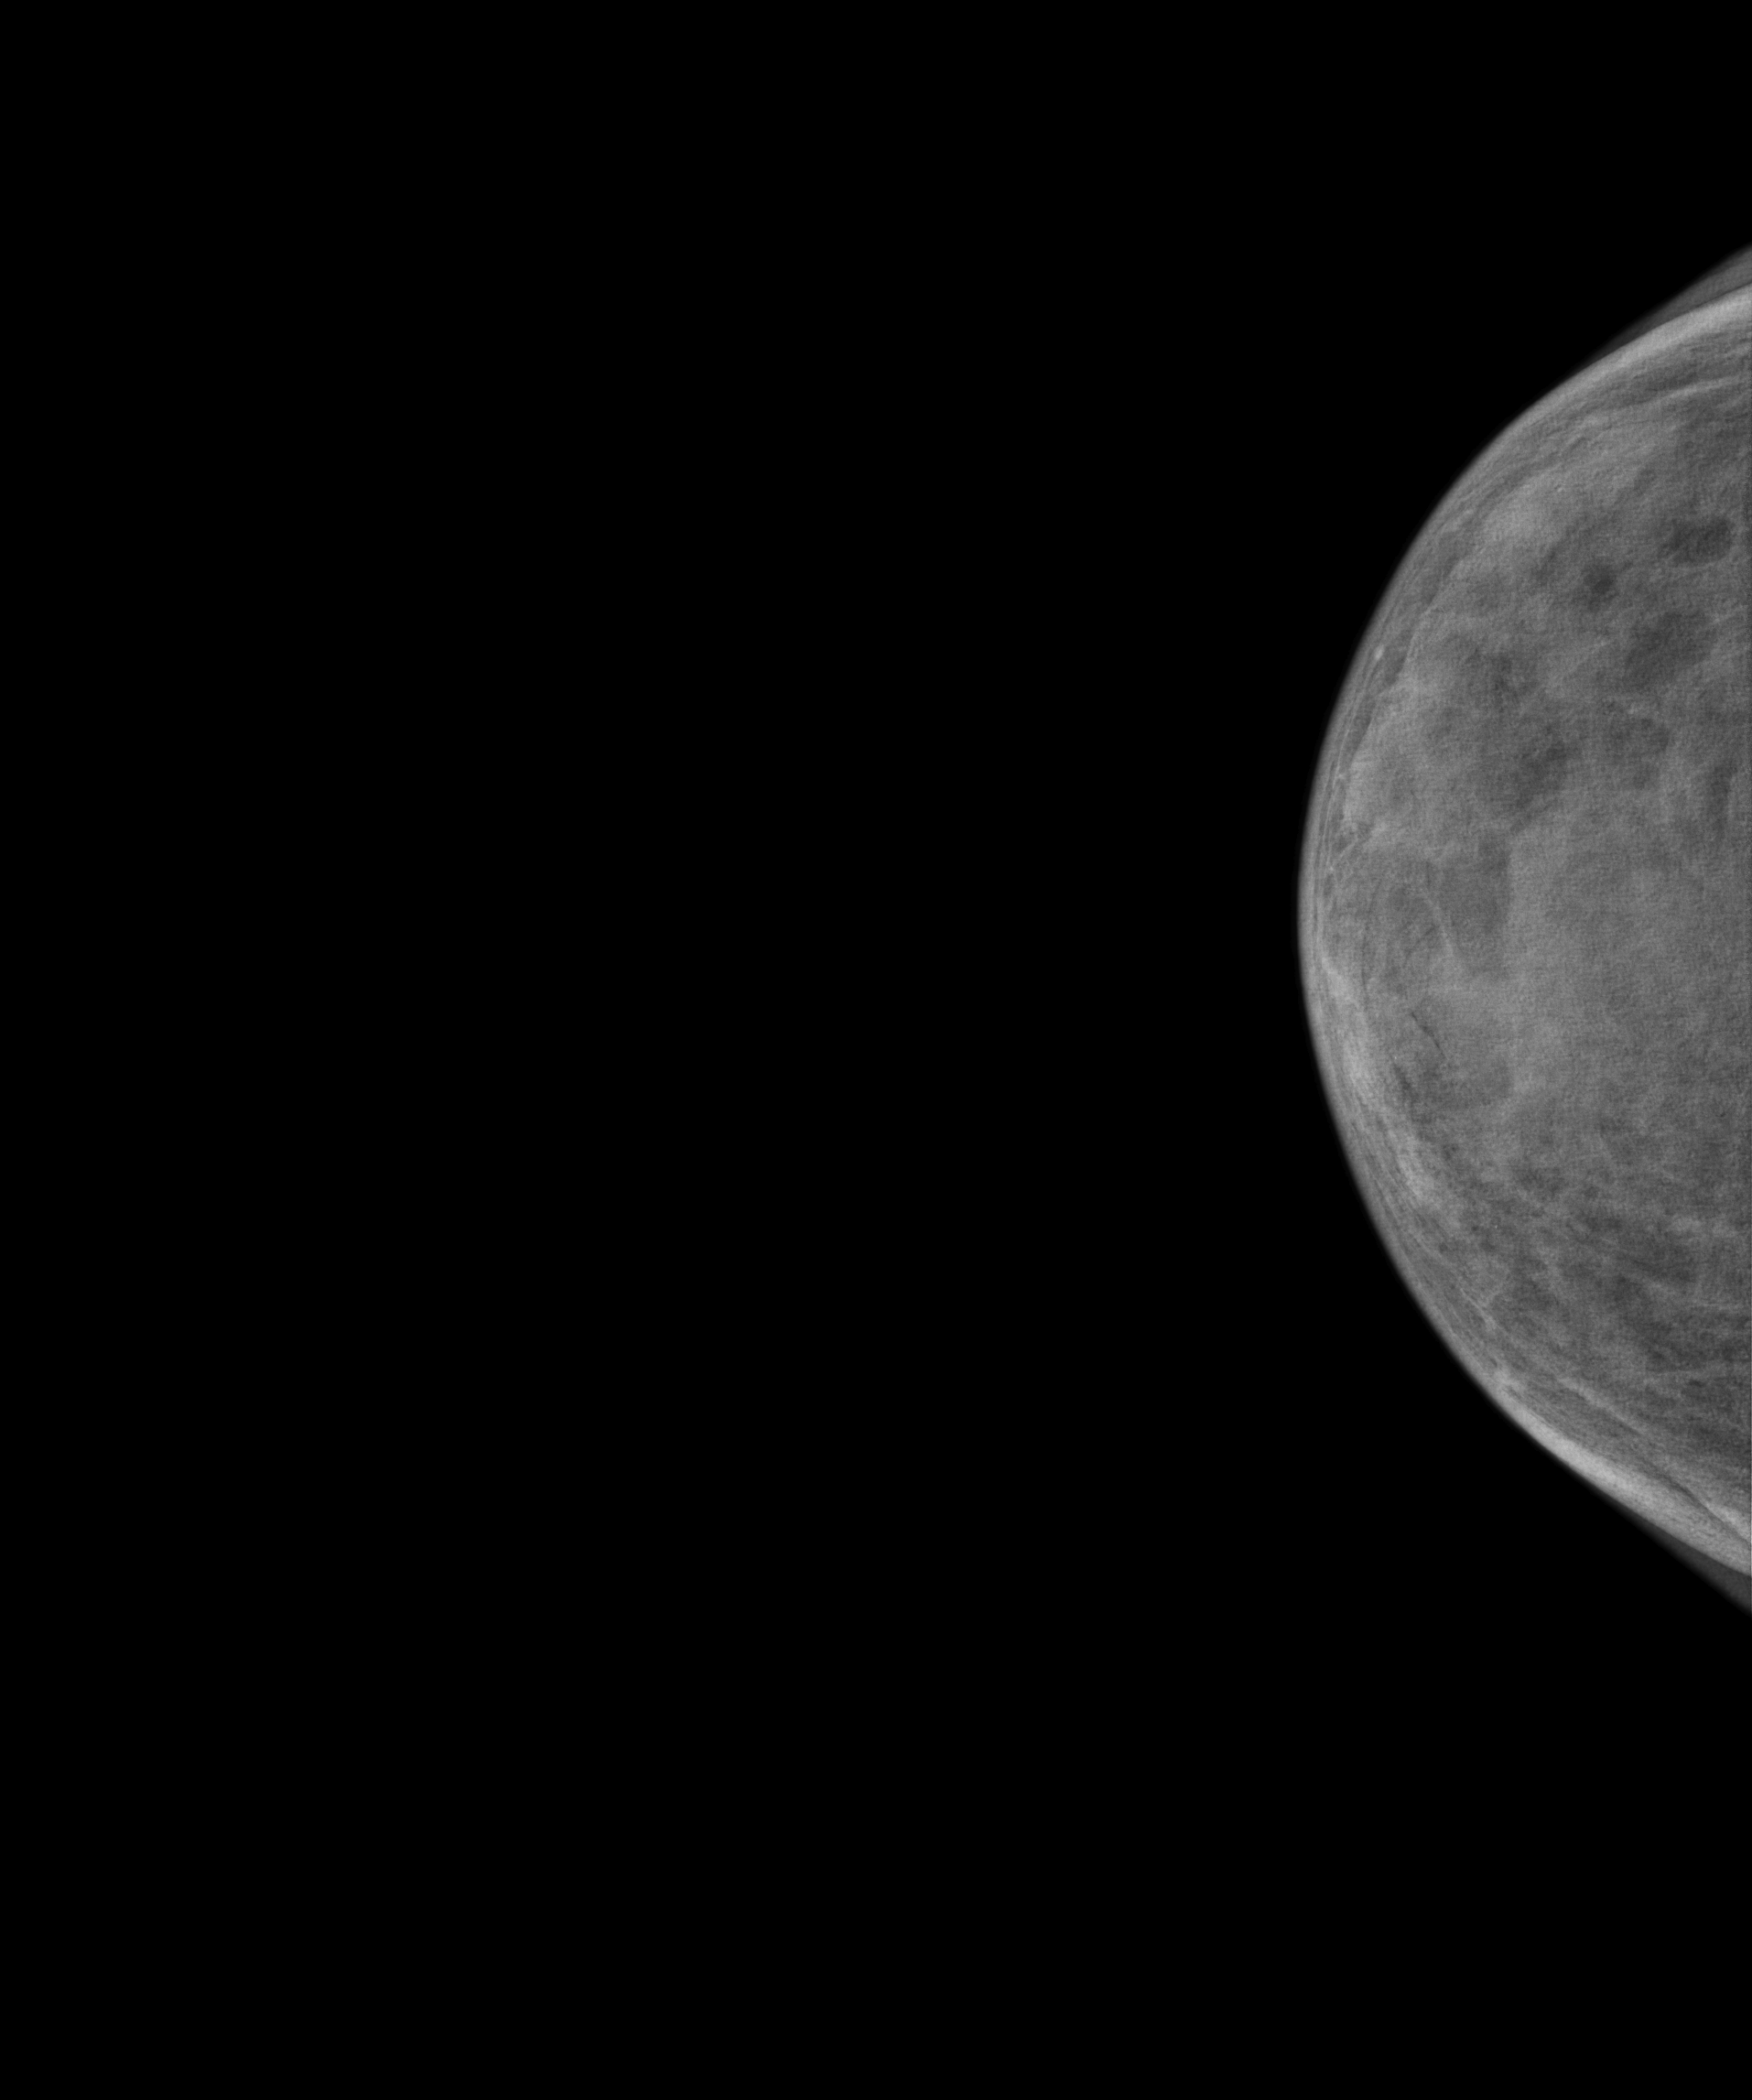
Mammogram — right cranio-caudal. 57 y/o patient.
Contralateral breast — no documented abnormality on this side.